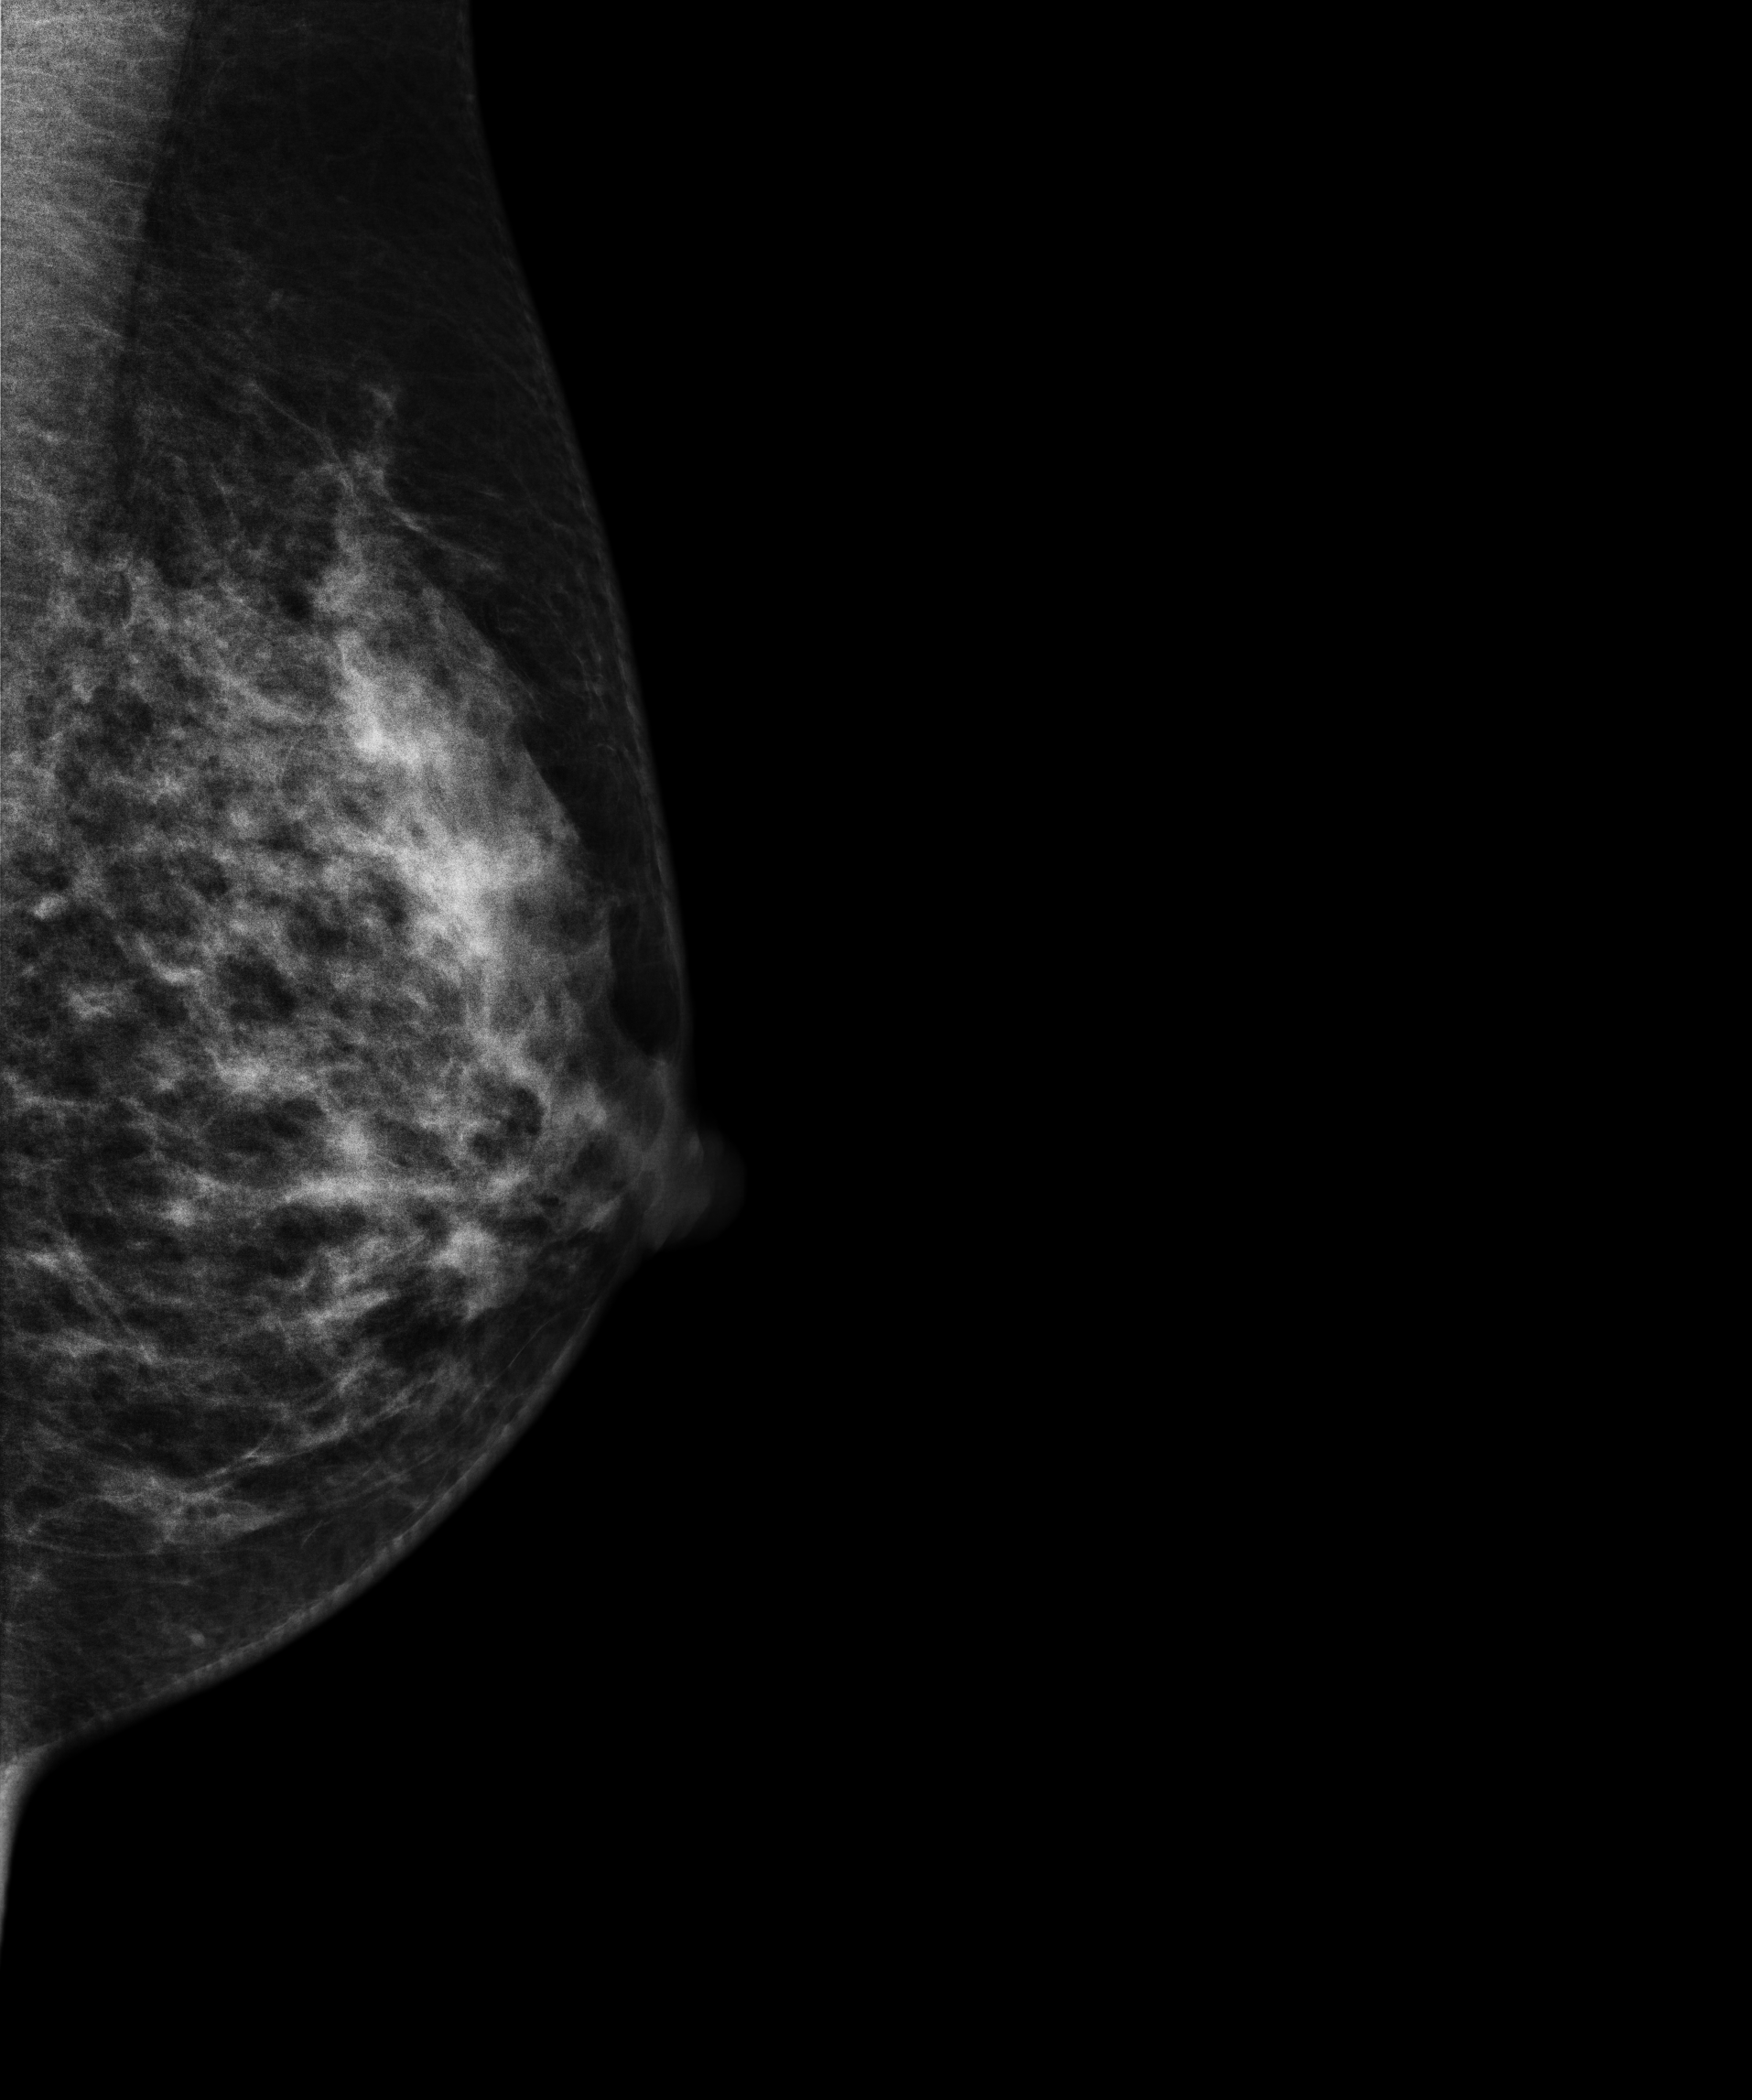
MLO mammogram of the left breast. 45-year-old patient.
Contralateral breast — no documented abnormality on this side.